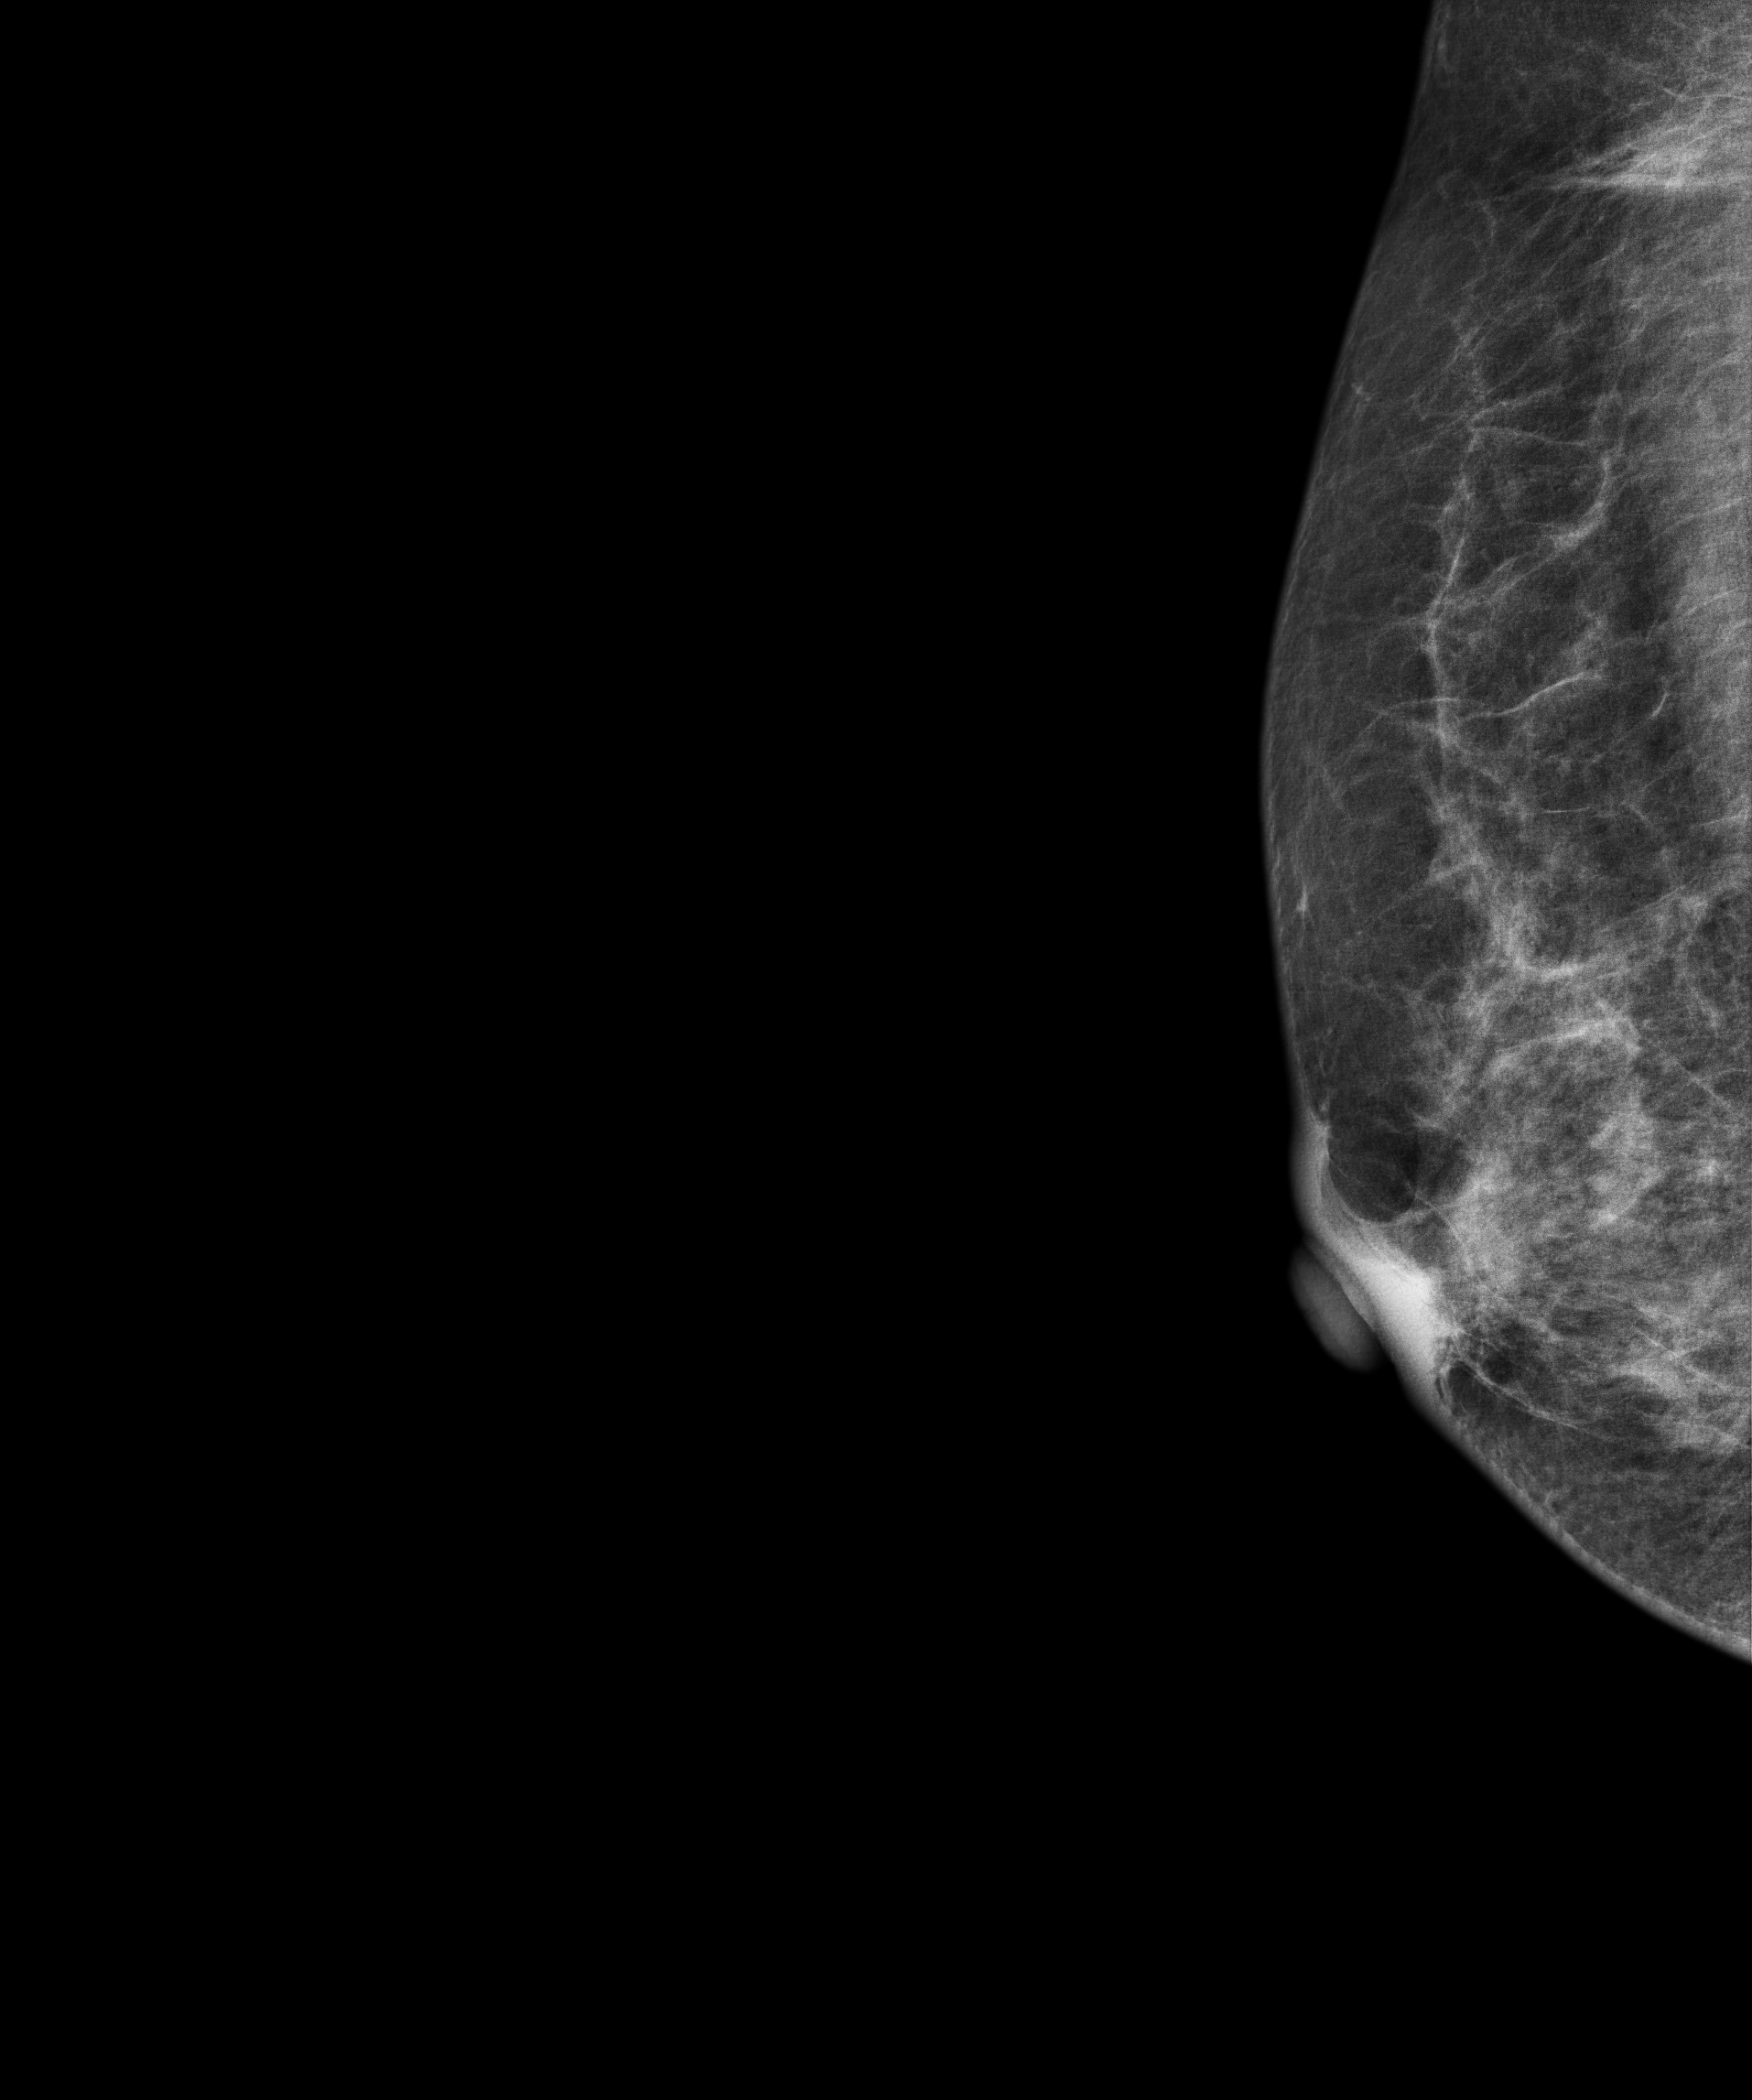
Mammogram — right MLO. Patient age 36.
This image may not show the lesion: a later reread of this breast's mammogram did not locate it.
This breast has a mass, biopsy-confirmed malignant. Molecular subtype: triple-negative.